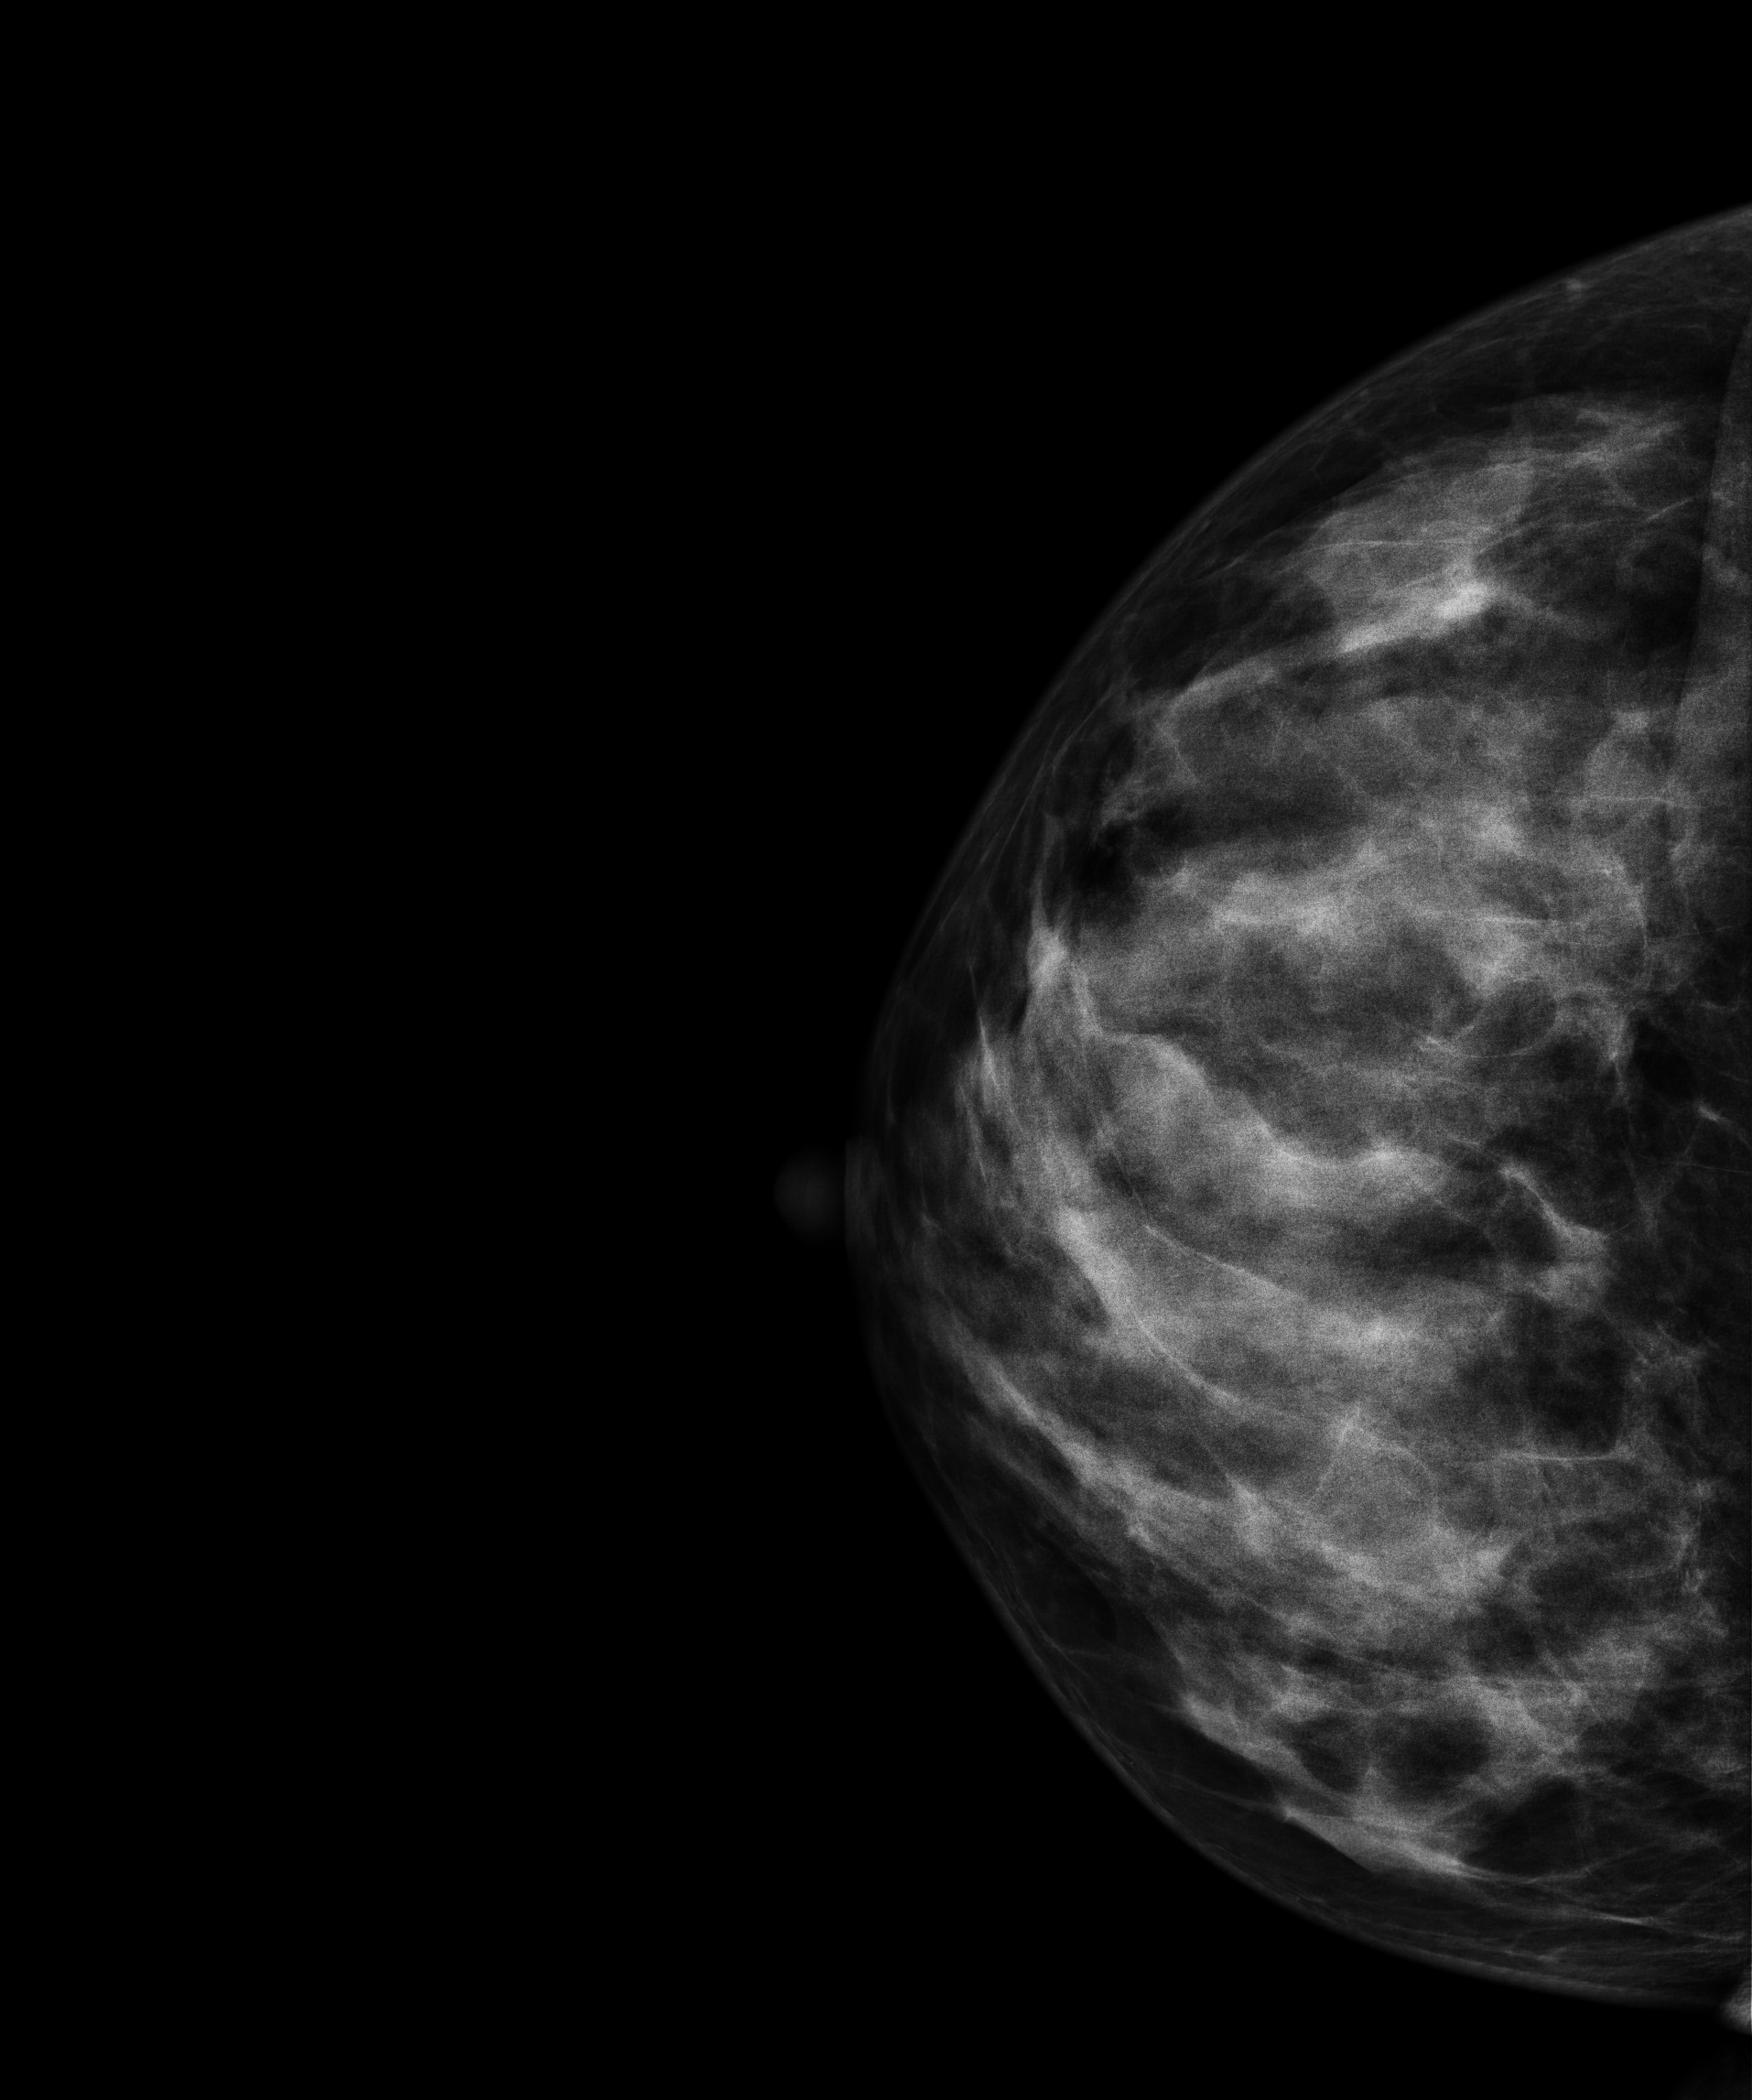
Digital mammography. Right breast, CC projection. 47 y/o patient.
Contralateral breast — no documented abnormality on this side.